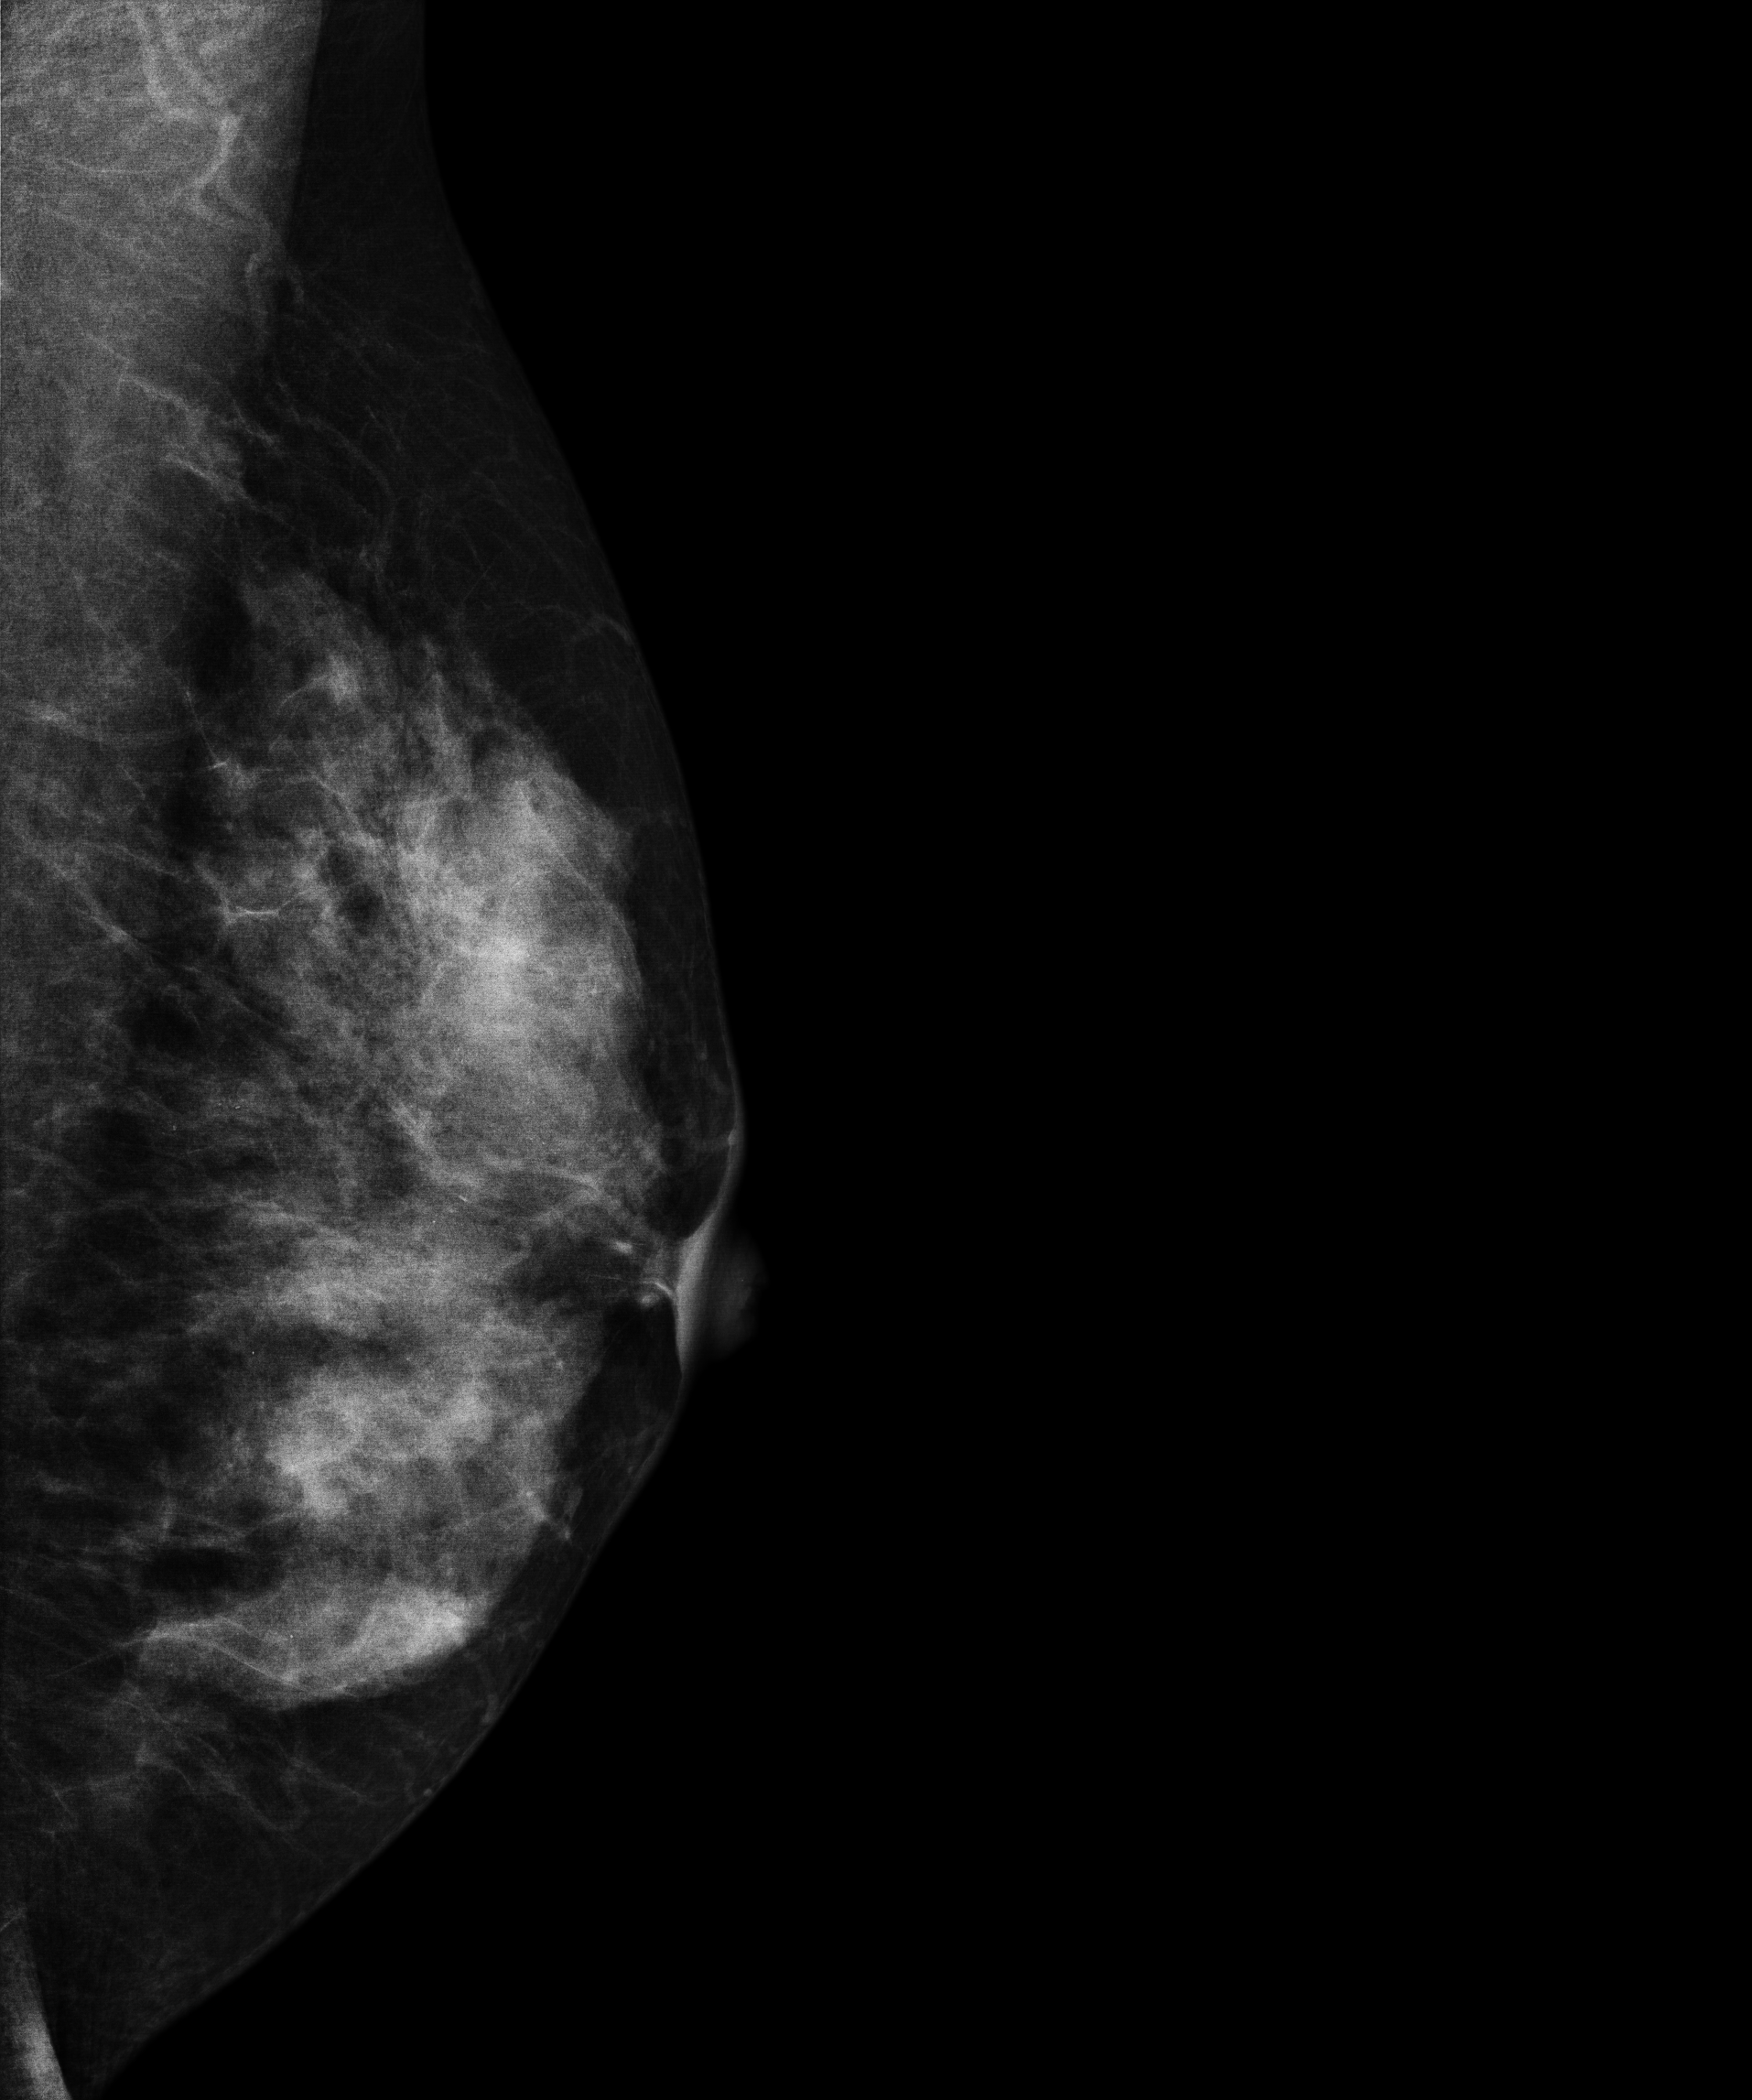
Medio-lateral oblique mammogram of the left breast. 42-year-old patient.
Contralateral breast — no documented abnormality on this side.